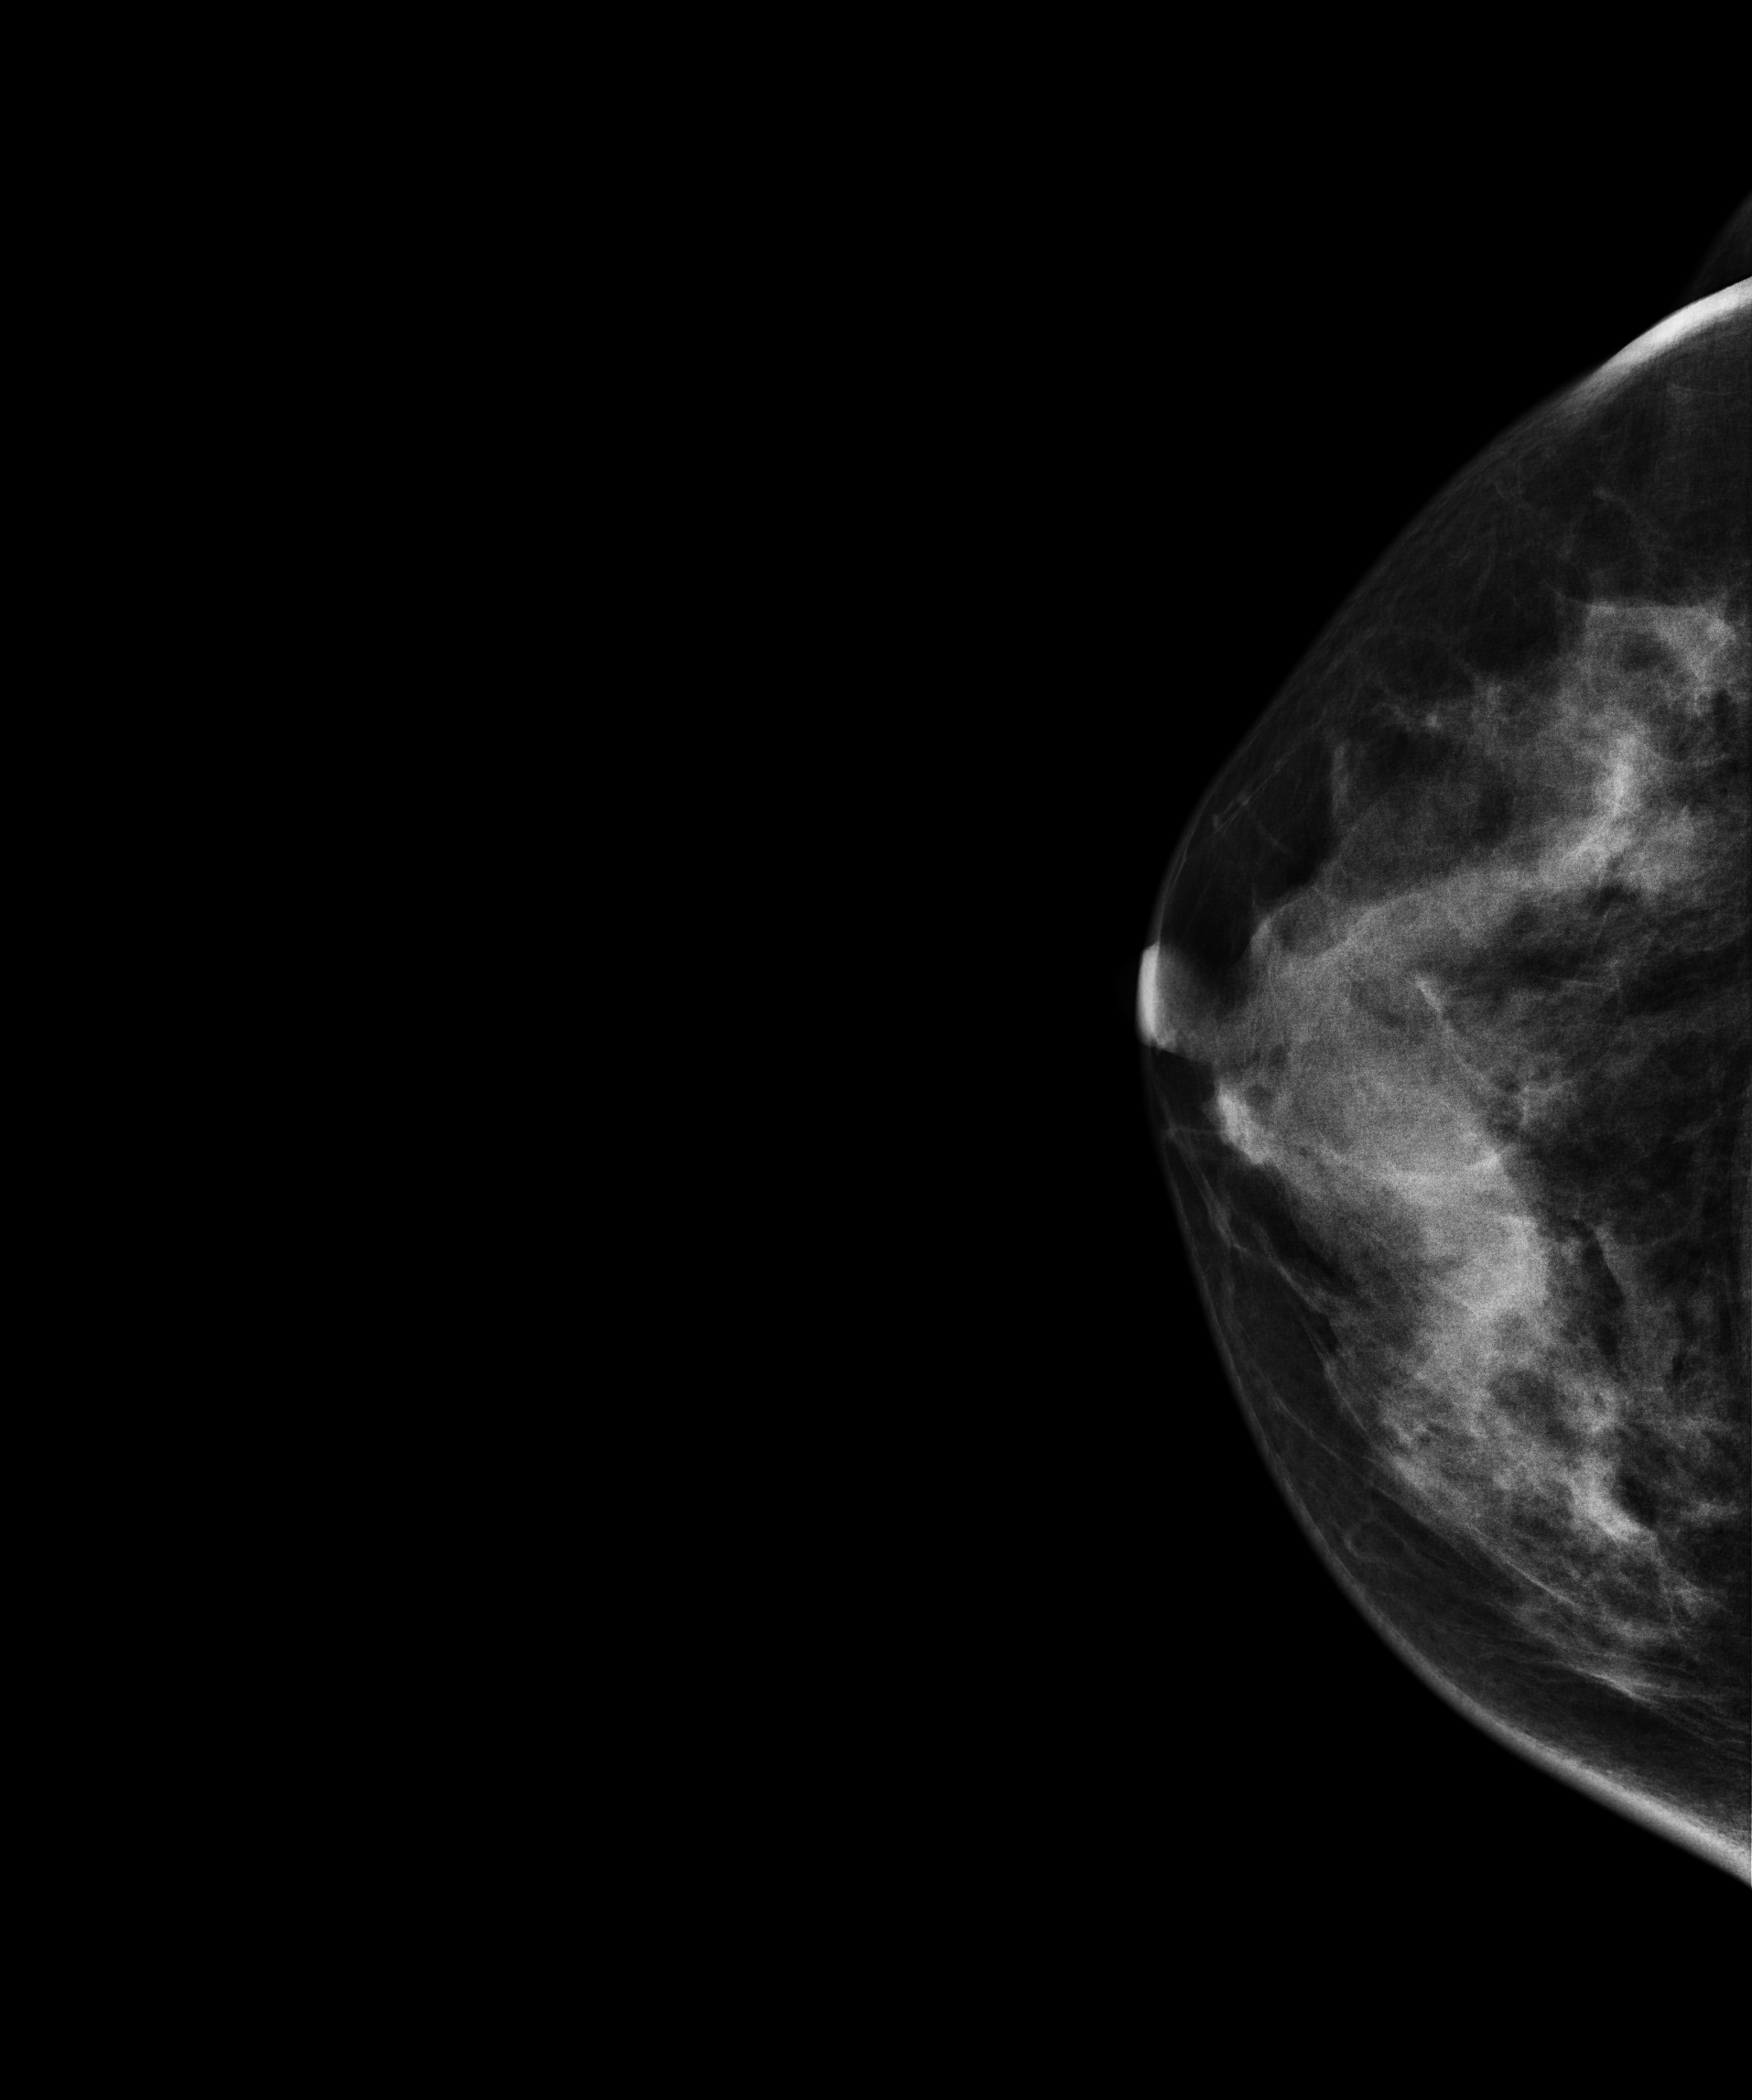
Digital mammography. Right breast, CC projection. 52-year-old patient.
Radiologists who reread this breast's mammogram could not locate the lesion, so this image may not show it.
This breast has a mass and calcifications, biopsy-proven benign.